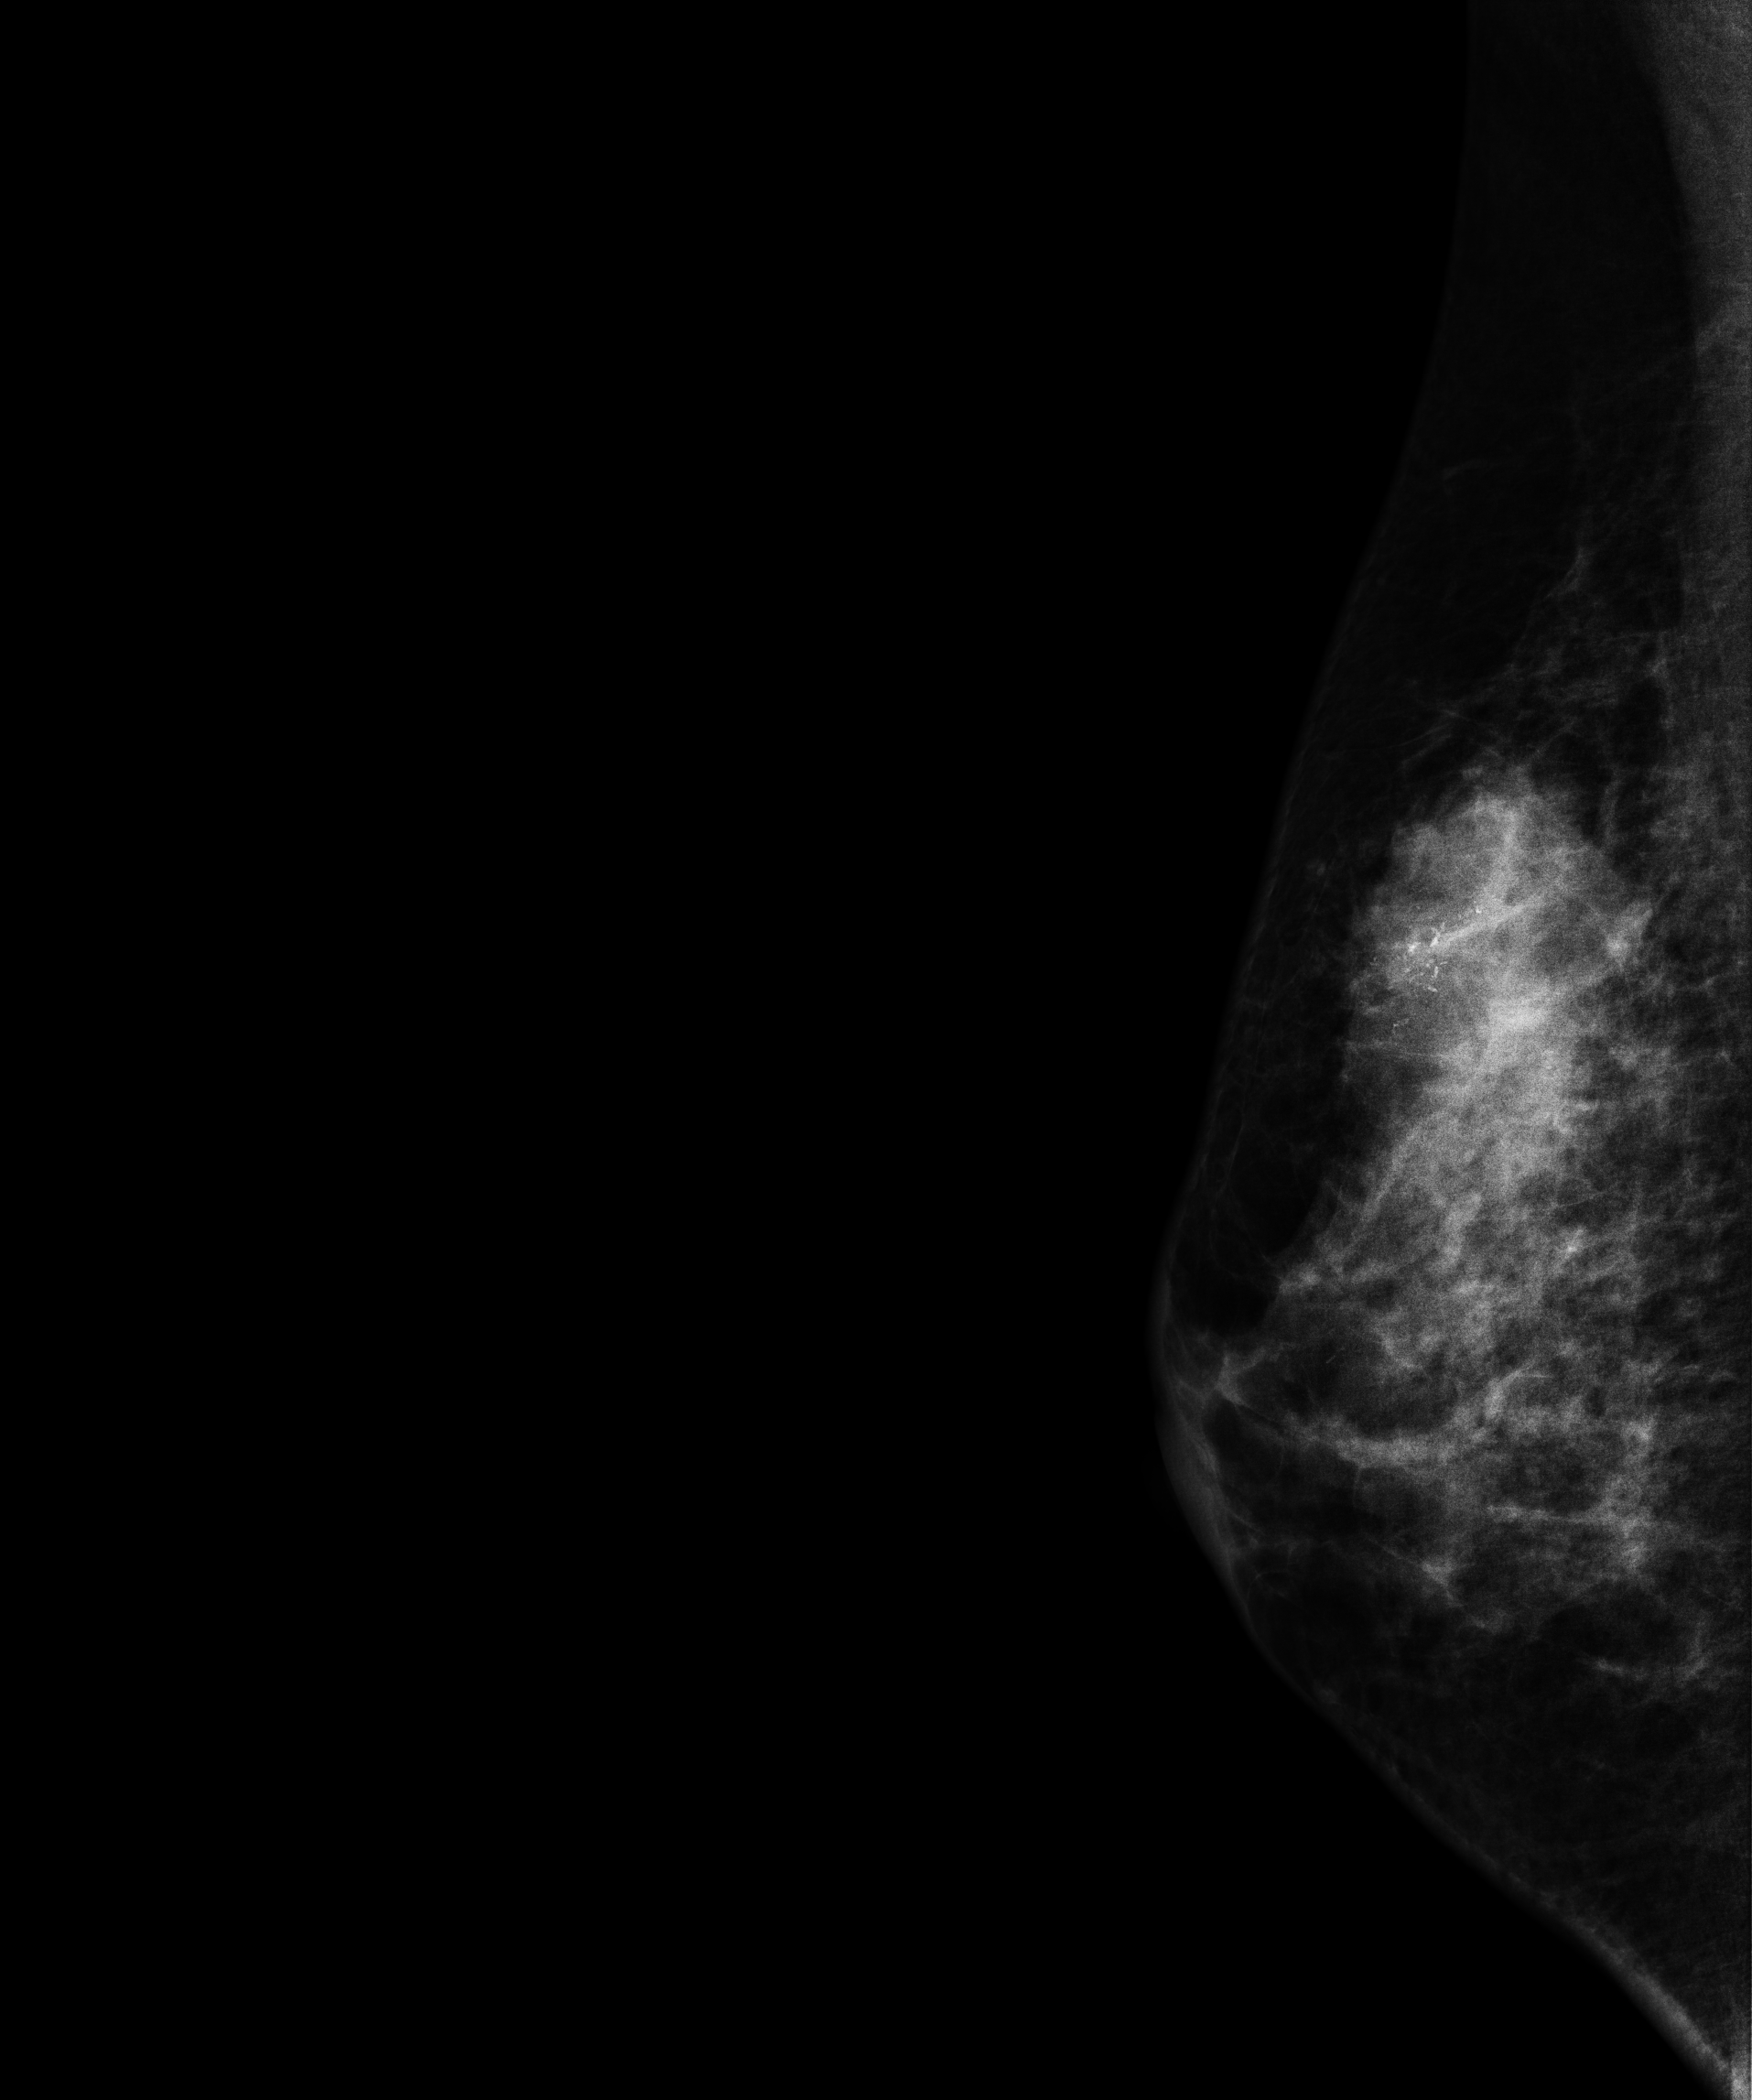
Medio-lateral oblique mammogram of the right breast. Patient age 35.
This breast has a mass and calcifications, biopsy-confirmed malignant.